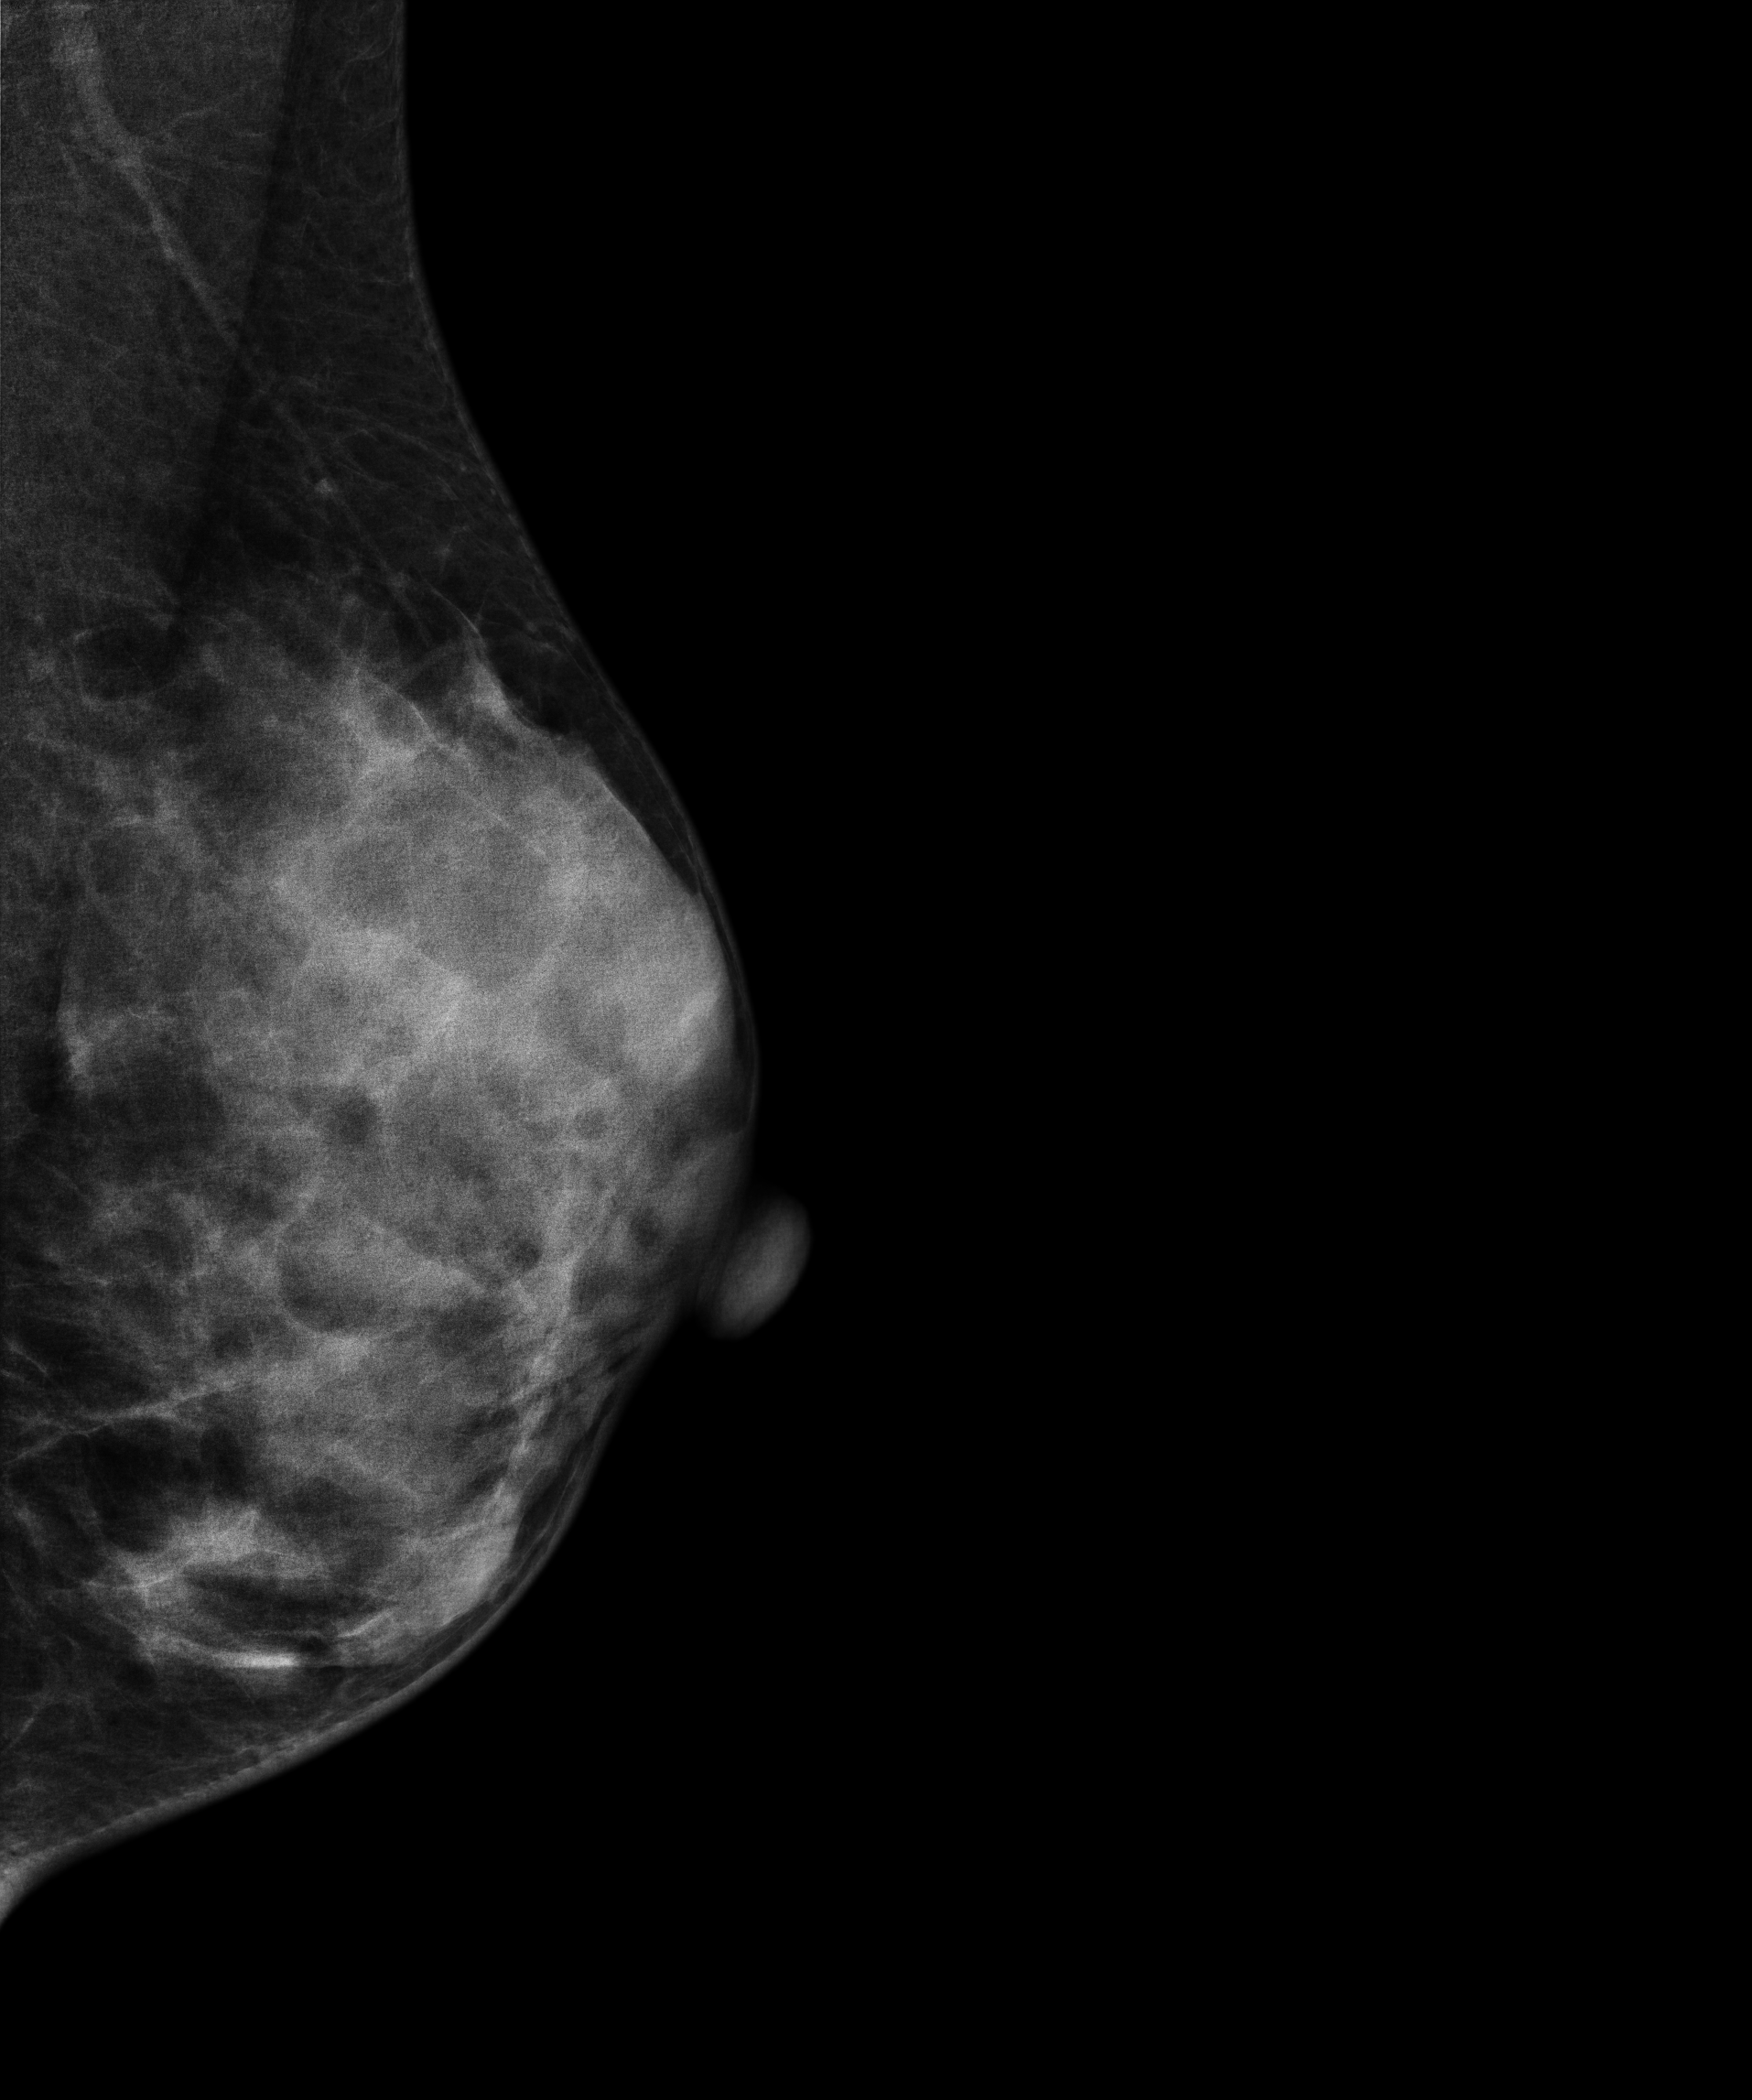
Left-breast mammogram, MLO. 36 y/o patient.
Contralateral breast — no documented abnormality on this side.